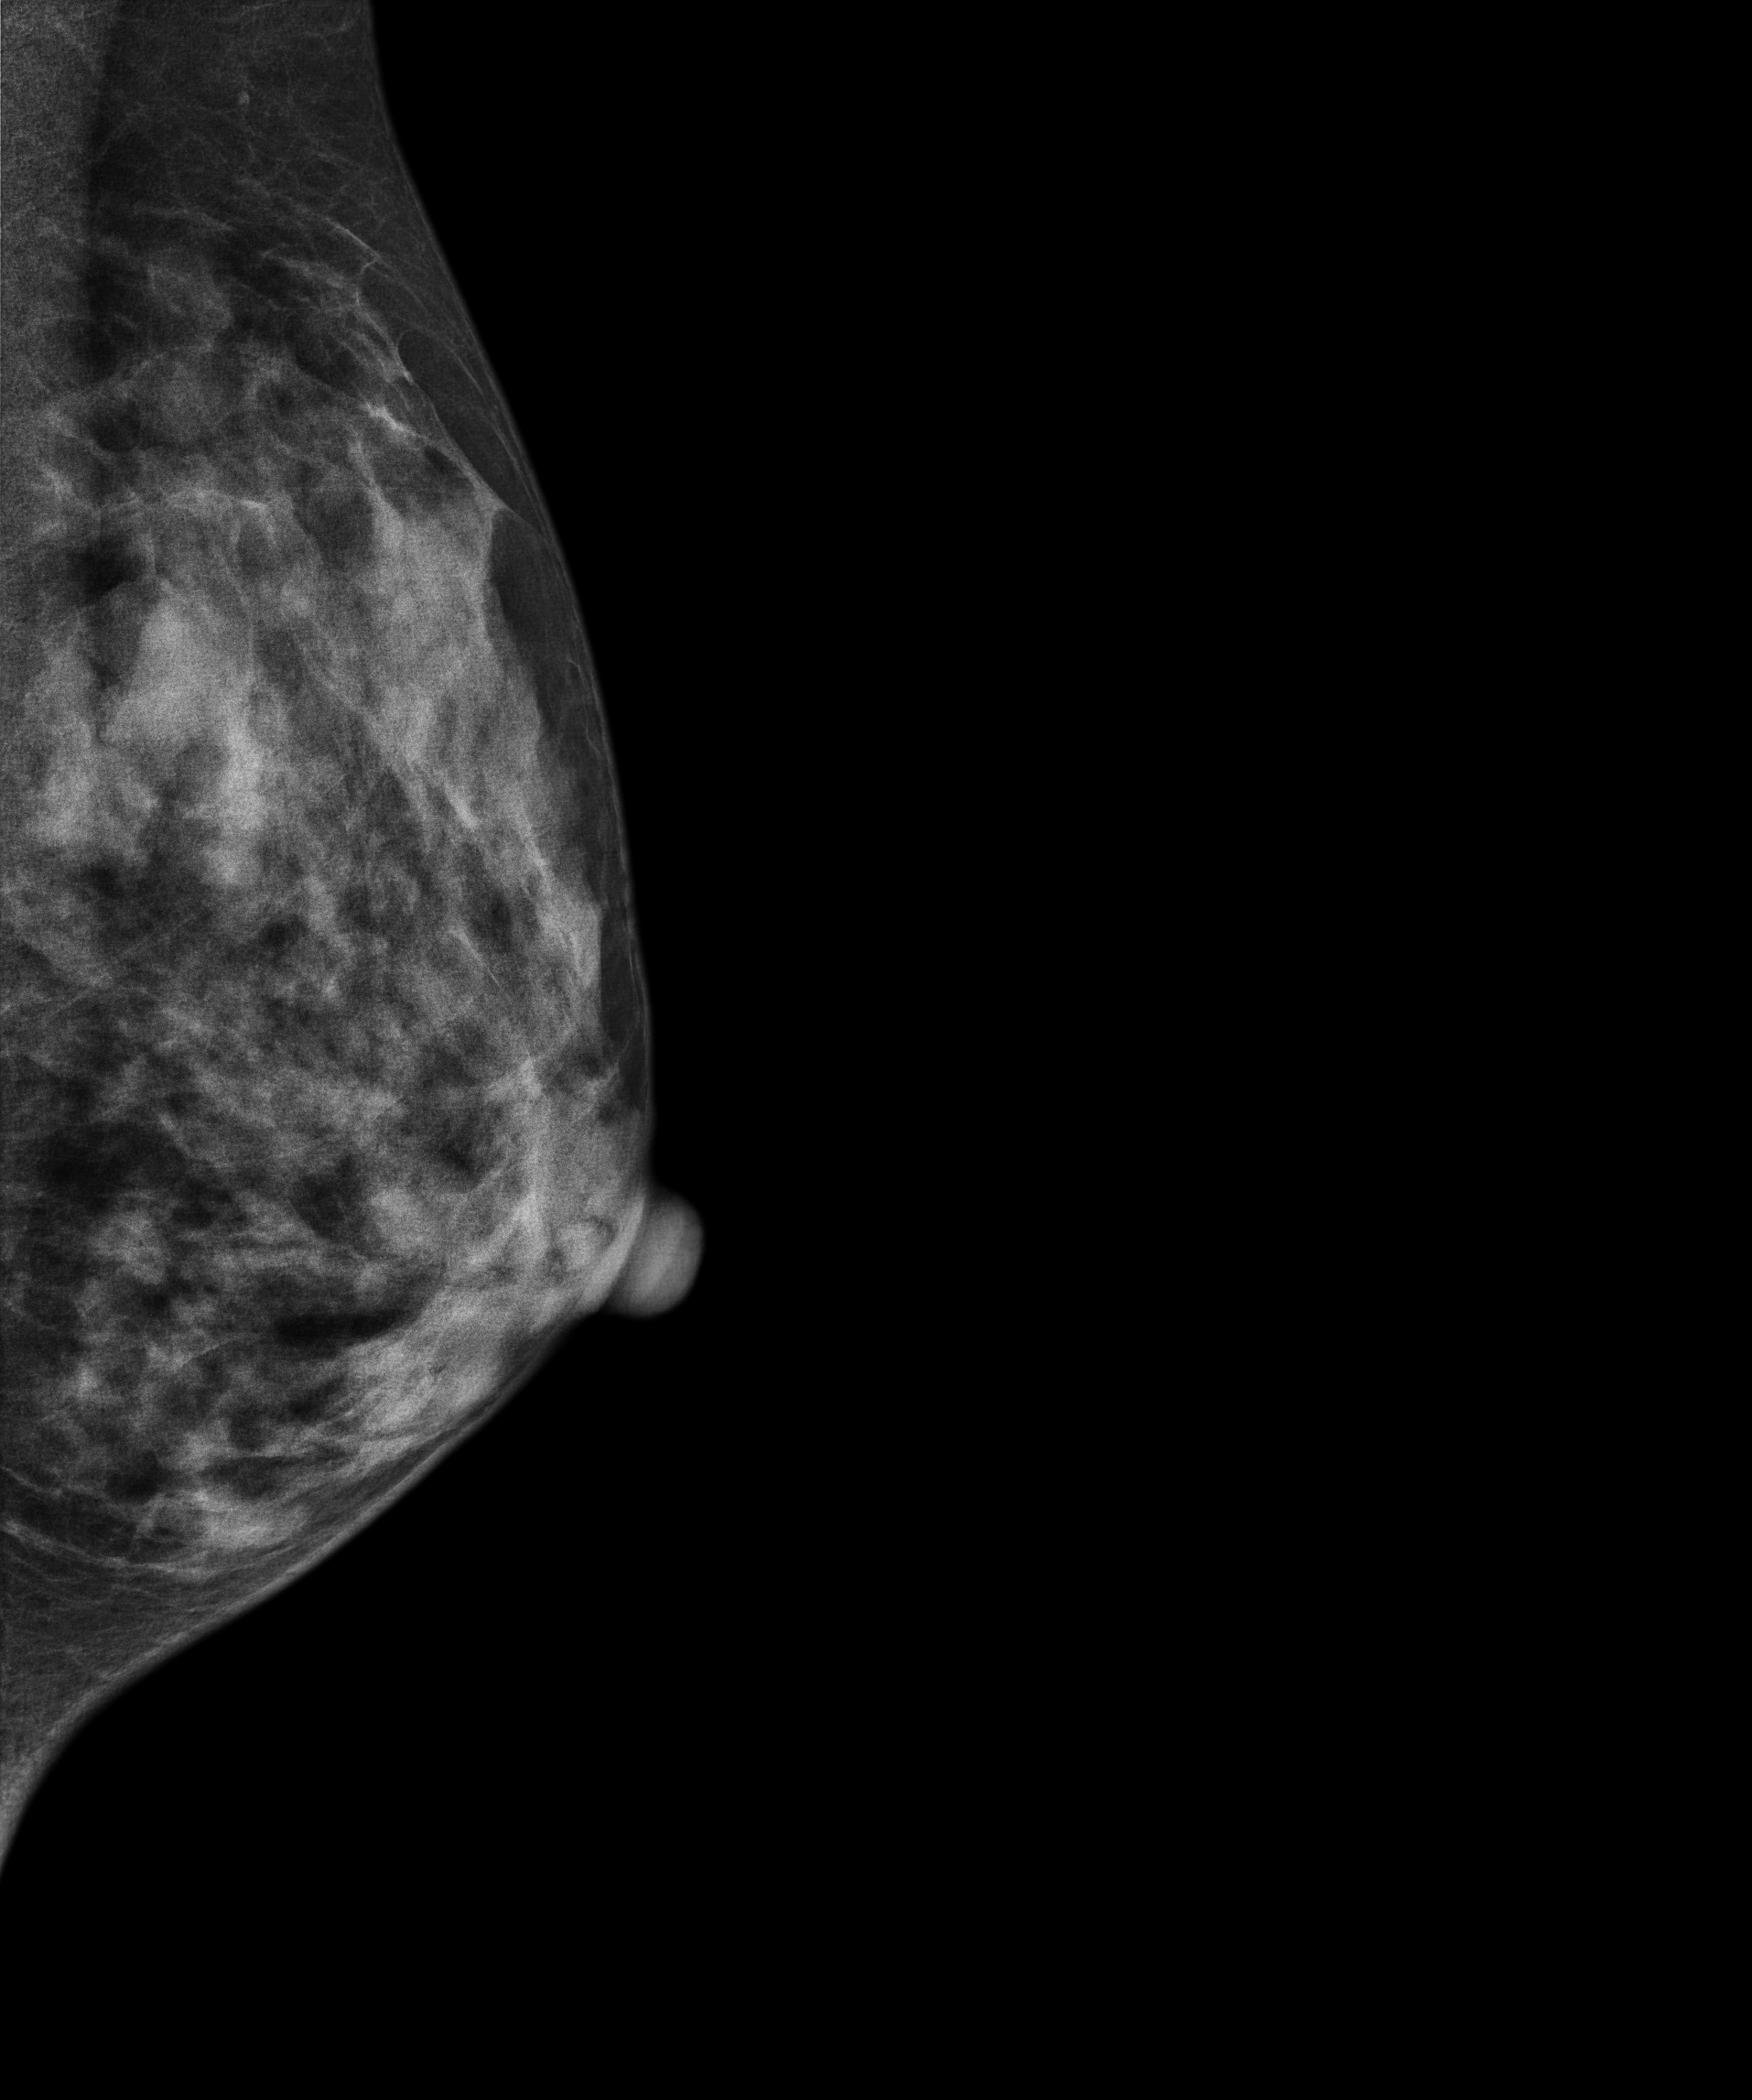
Mammogram — left medio-lateral oblique. Patient age 32.
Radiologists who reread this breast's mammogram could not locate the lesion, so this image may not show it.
This breast has a mass, pathology-confirmed benign.